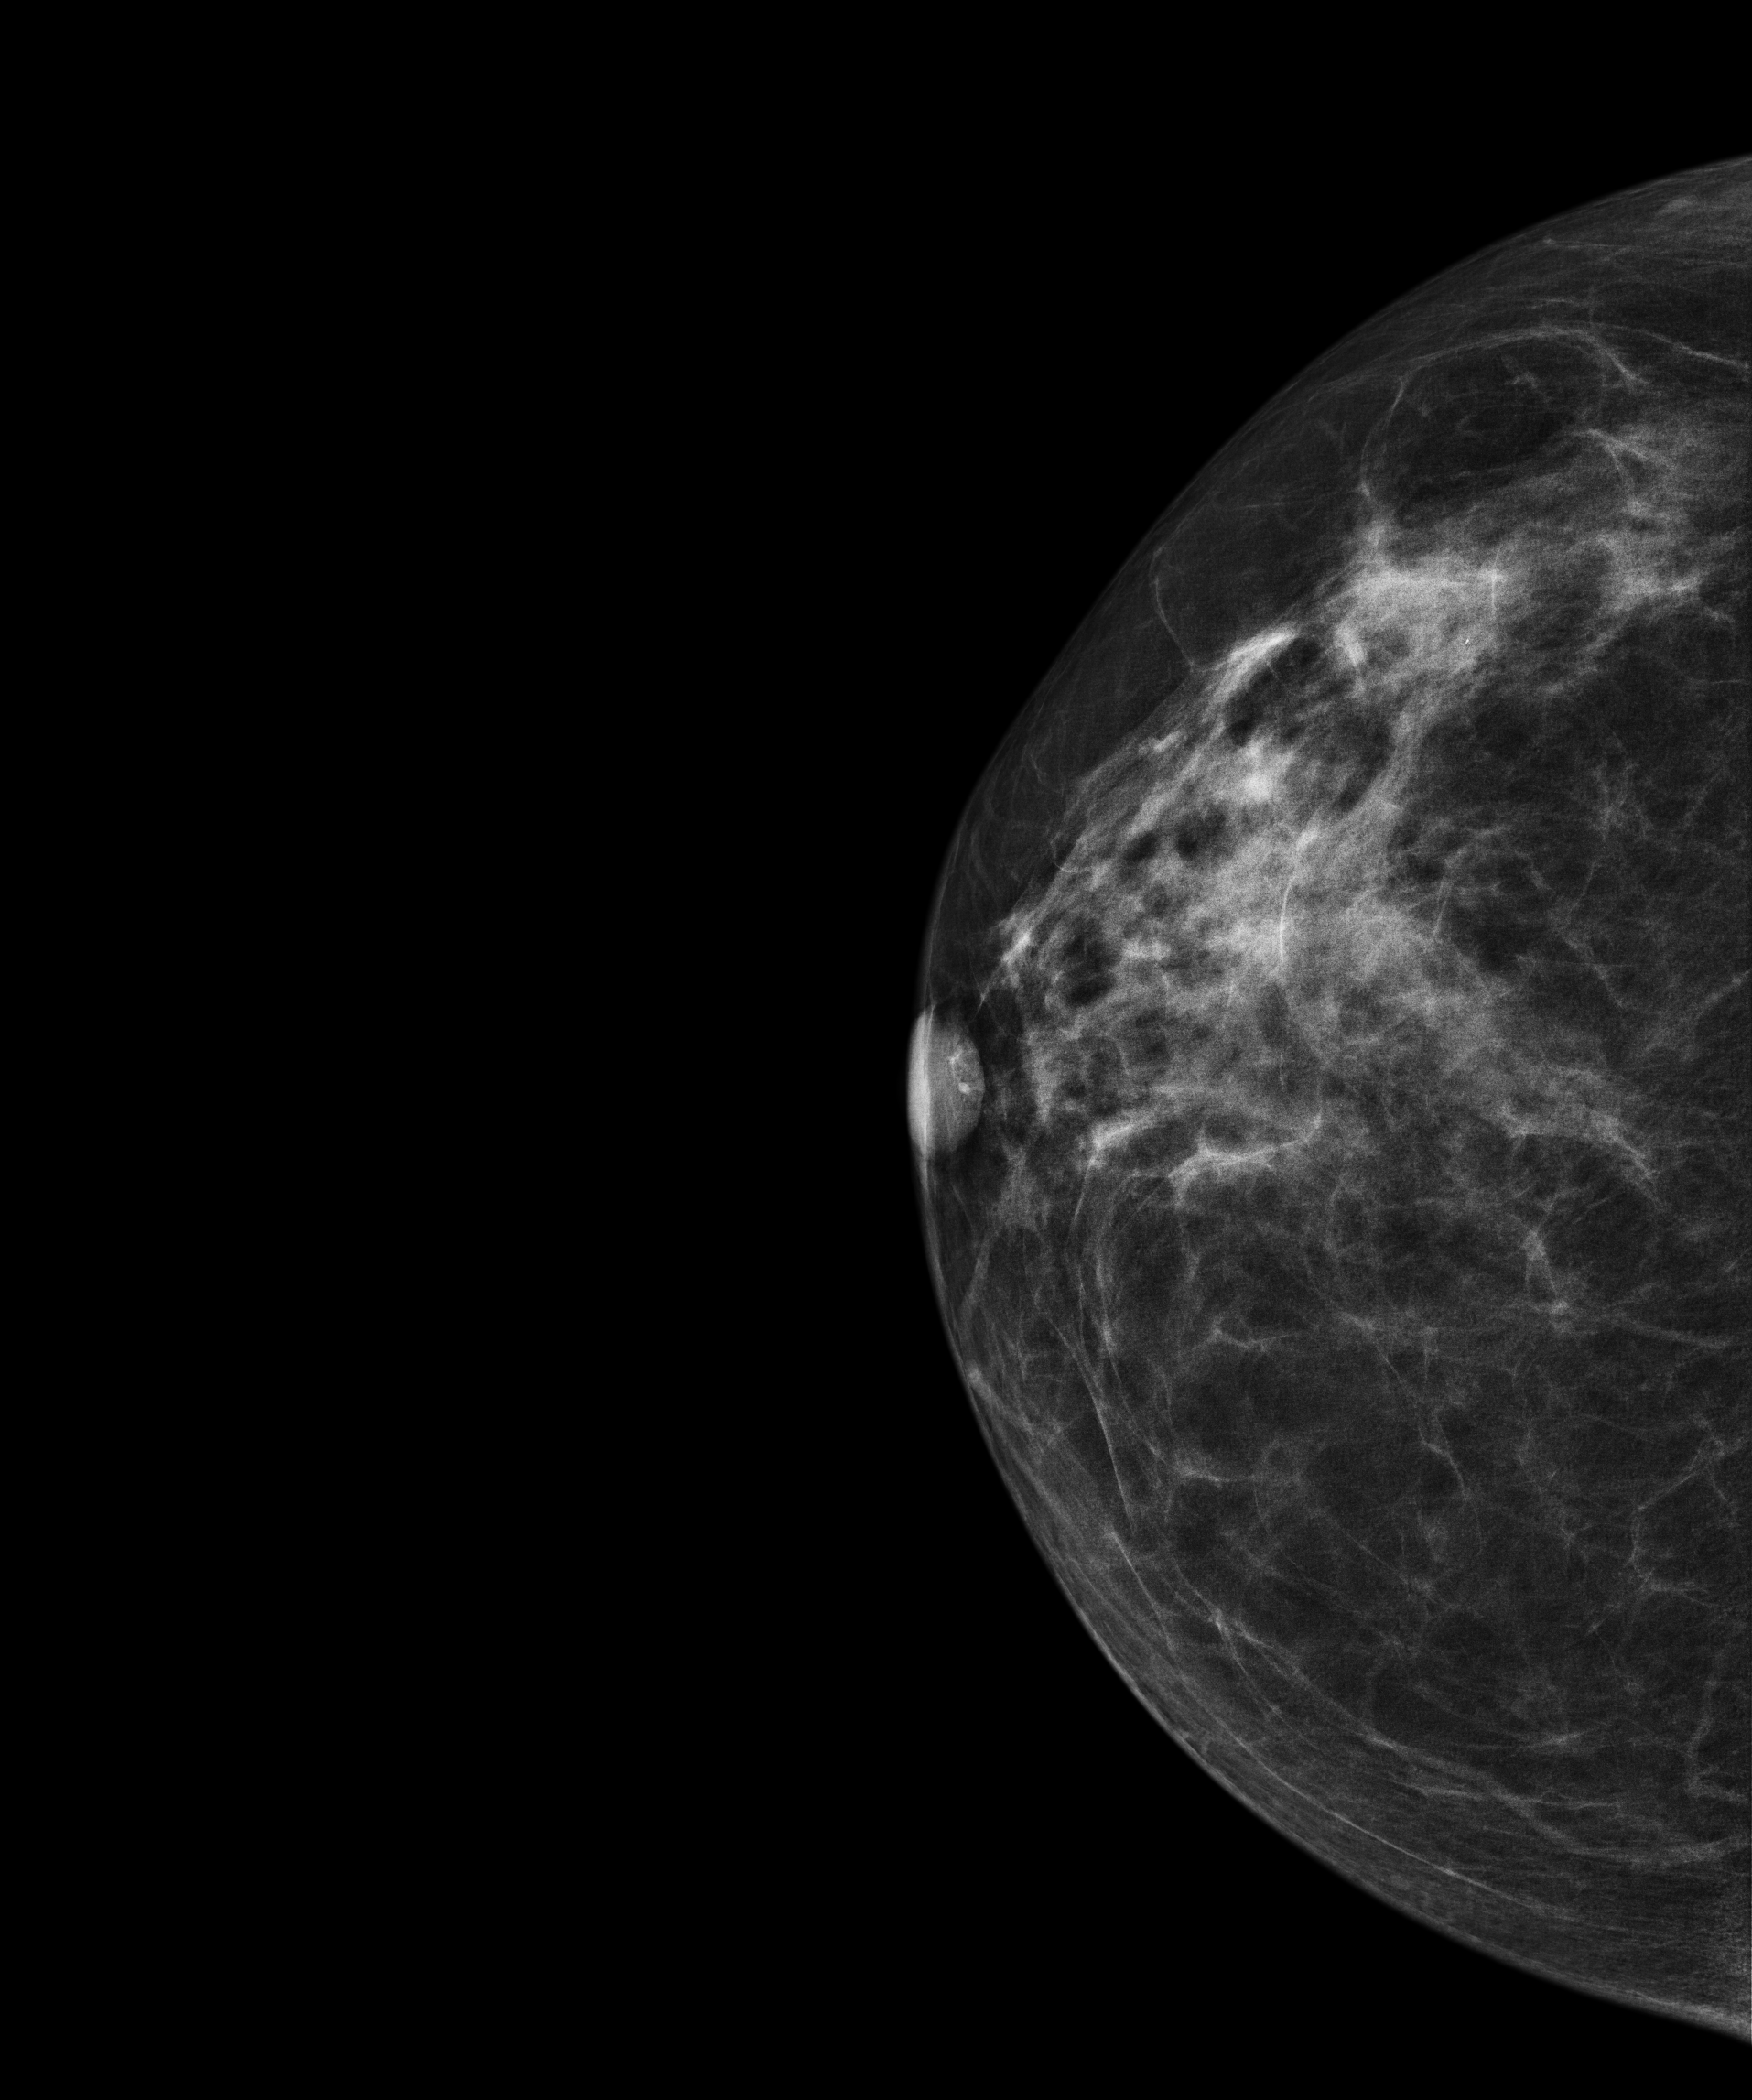
Right-breast mammogram, cranio-caudal. 65 y/o patient.
Contralateral breast — no documented abnormality on this side.